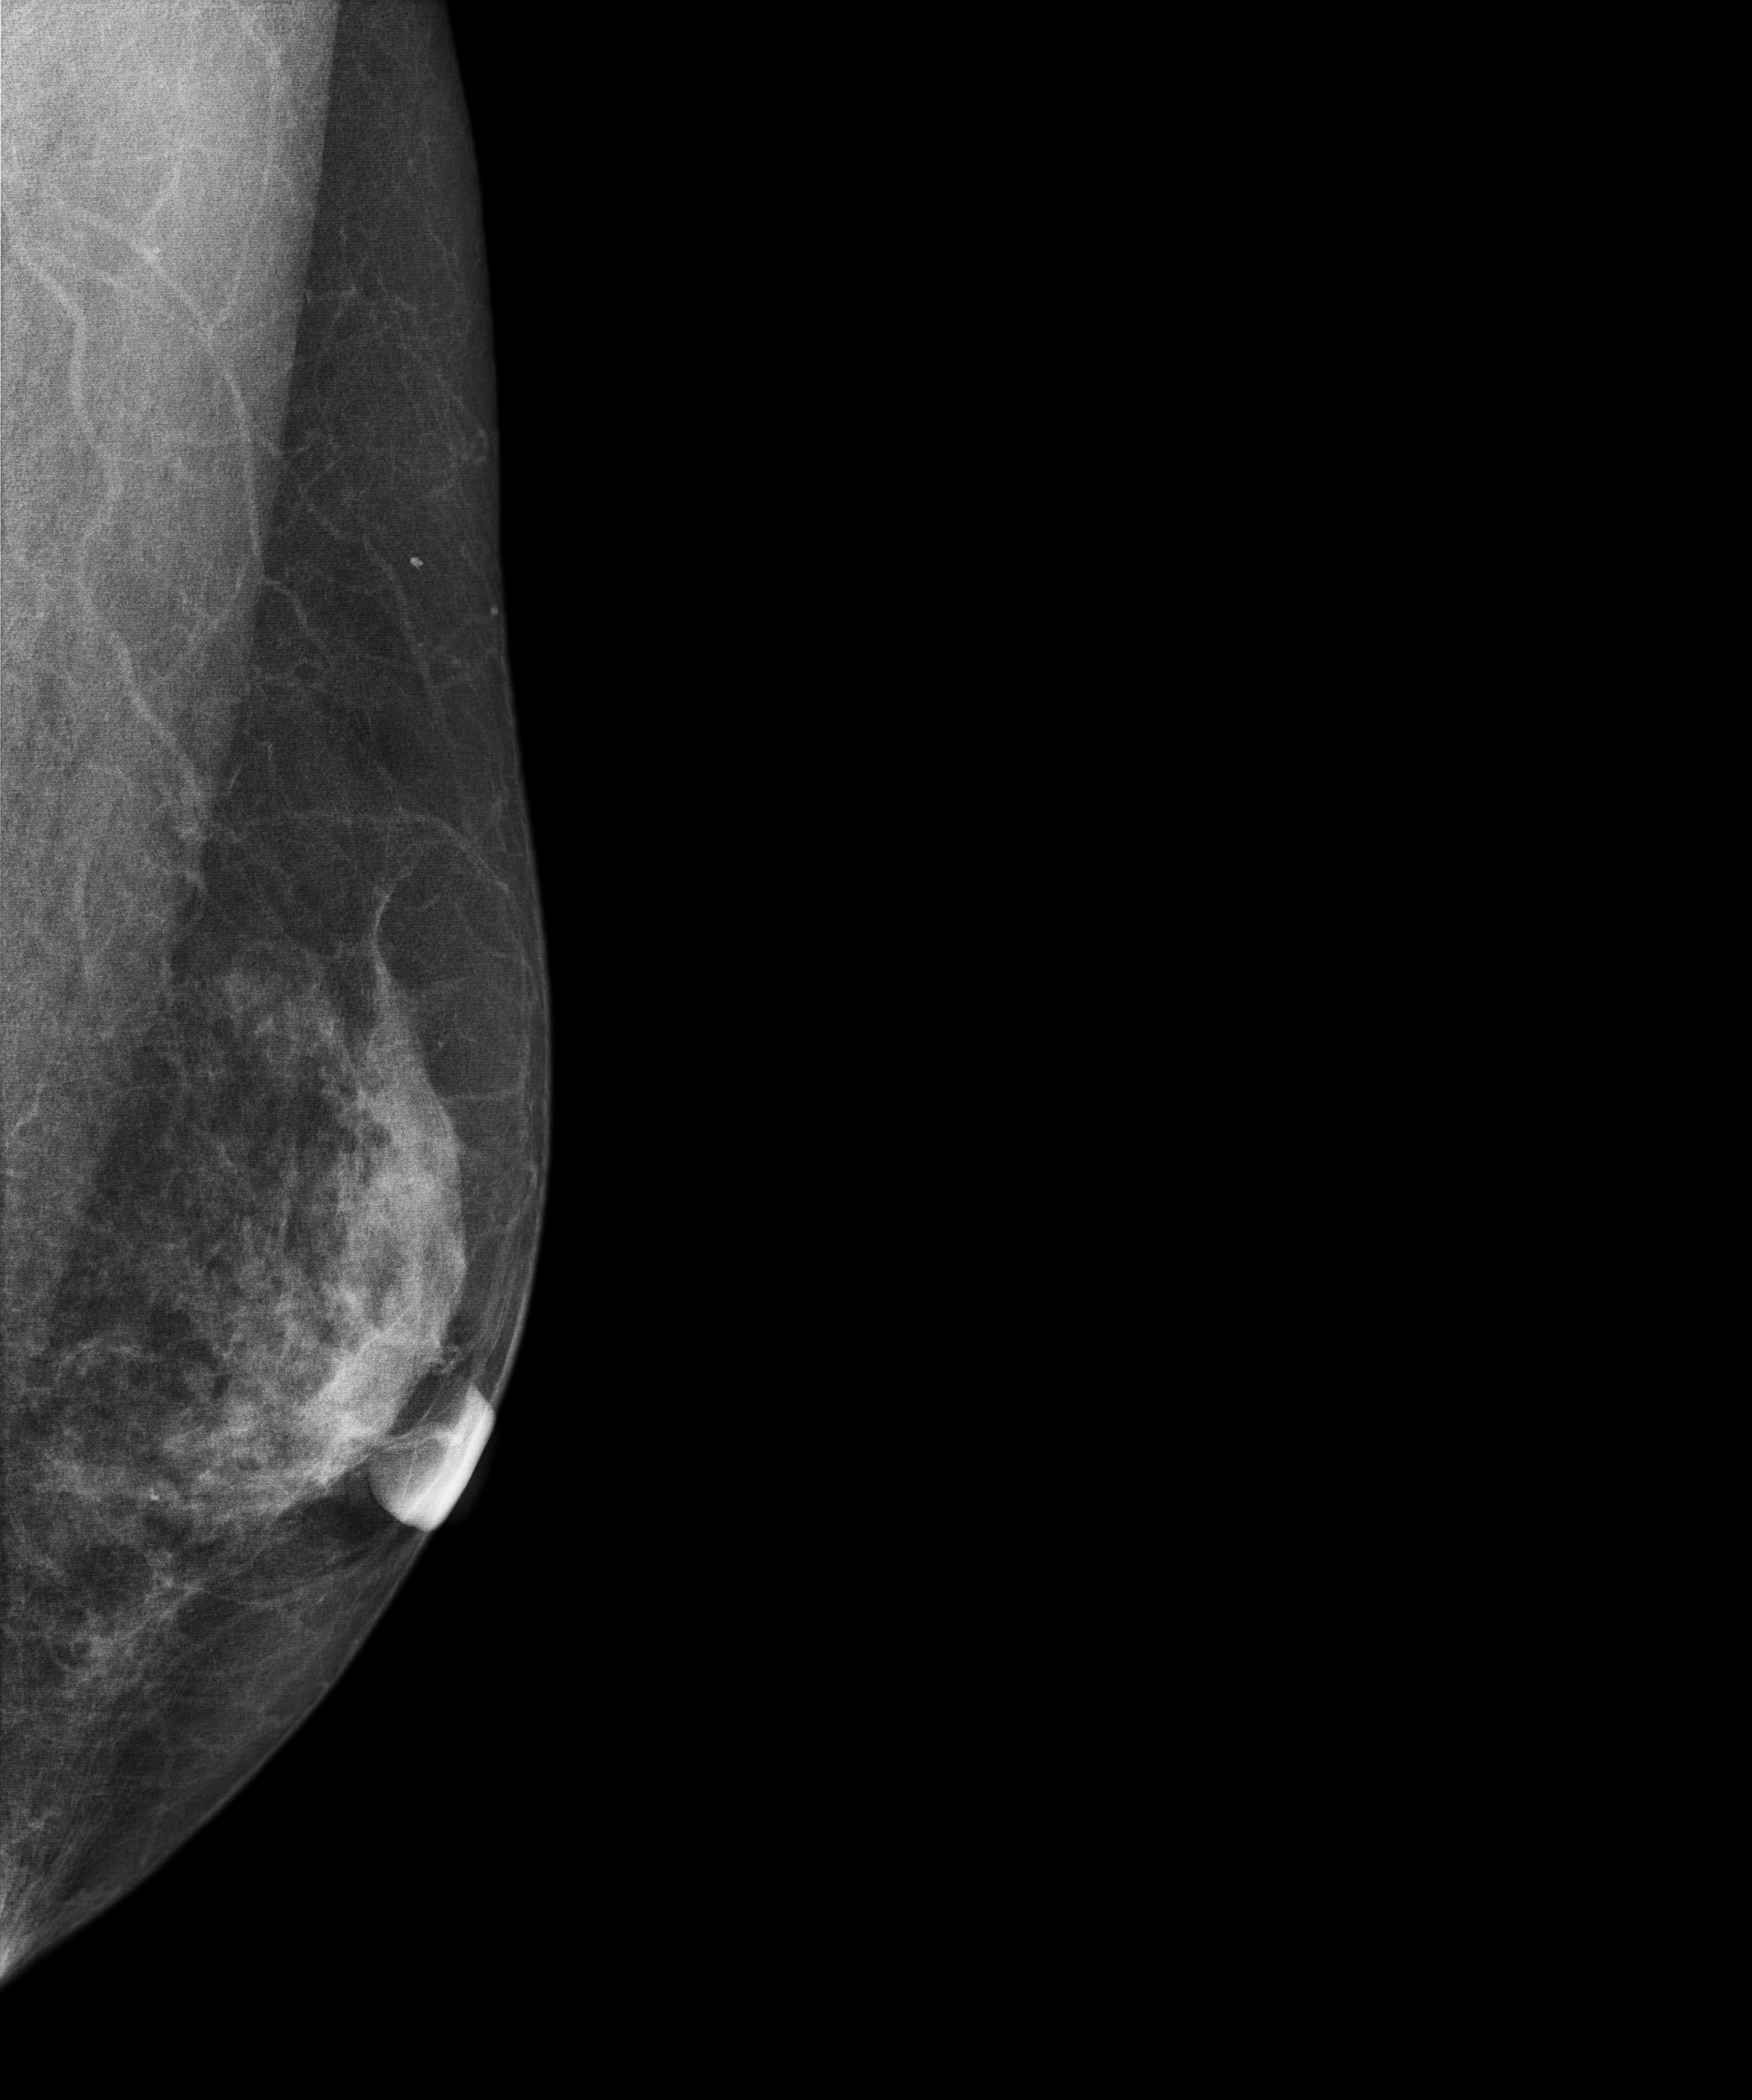
Digital mammography. Left breast, MLO projection. Patient age 52.
Contralateral breast — no documented abnormality on this side.